Mammogram, right breast, MLO view. Patient age 46.
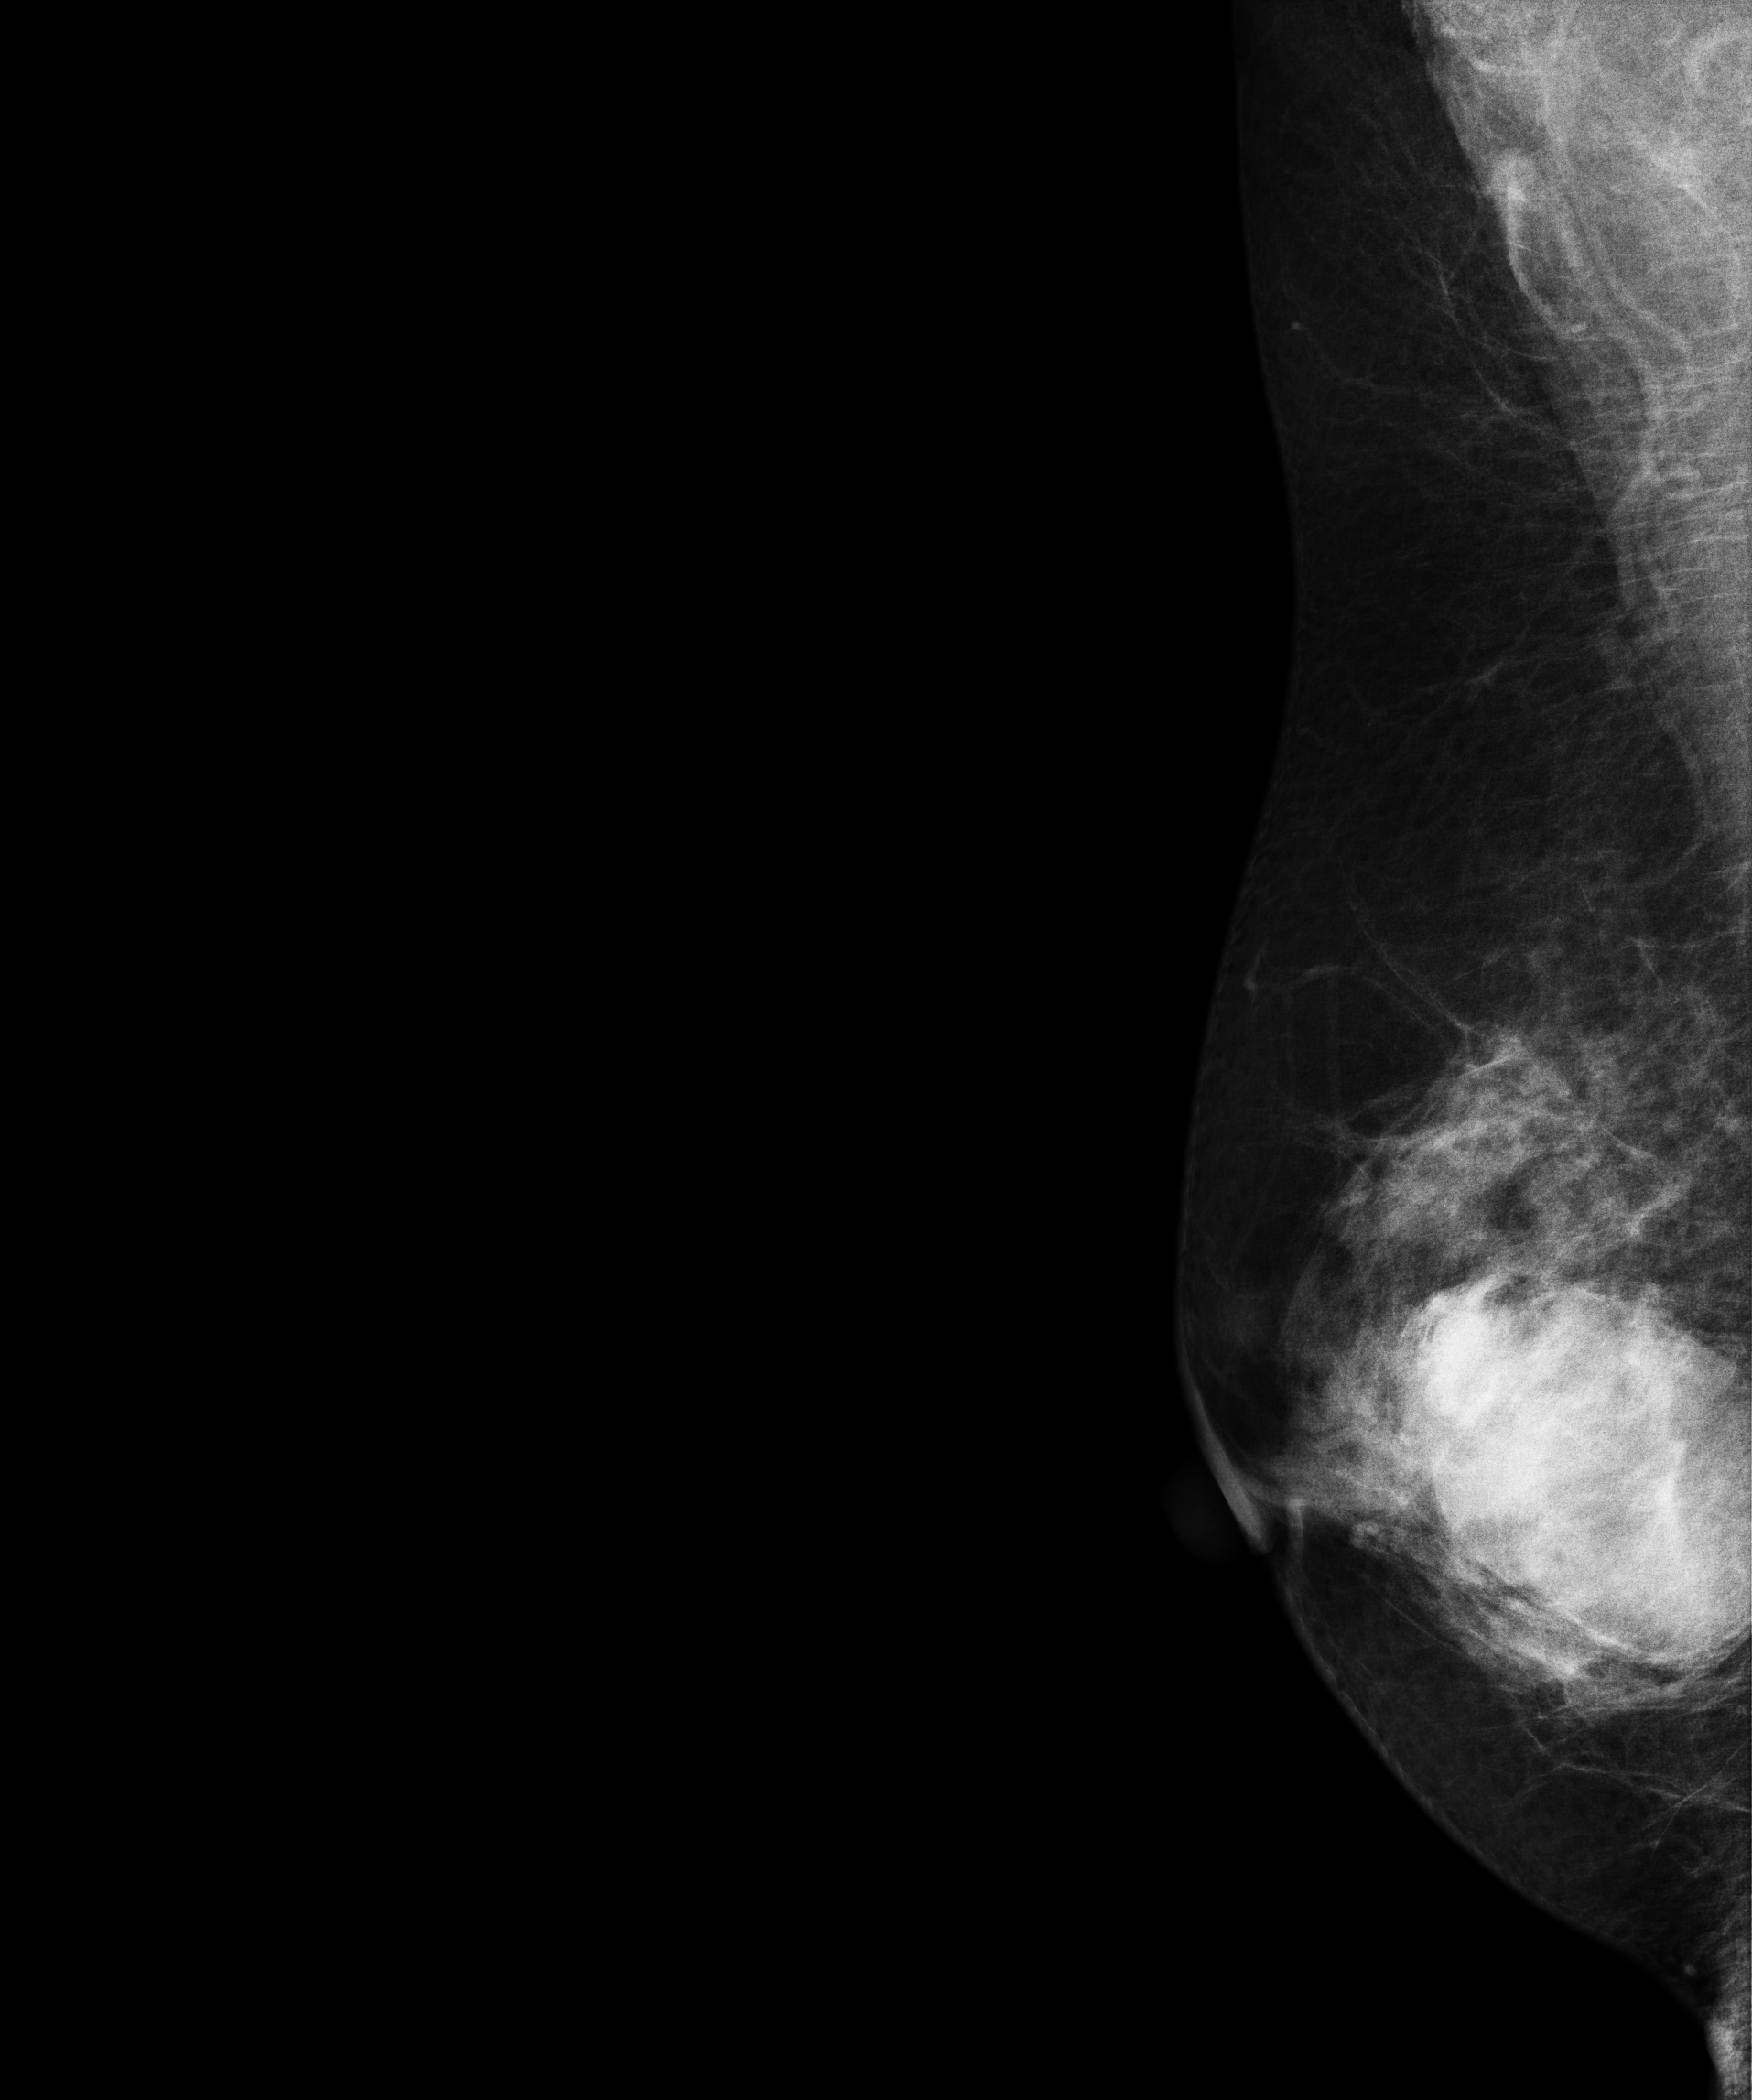
This breast has a mass, pathology-confirmed malignant.